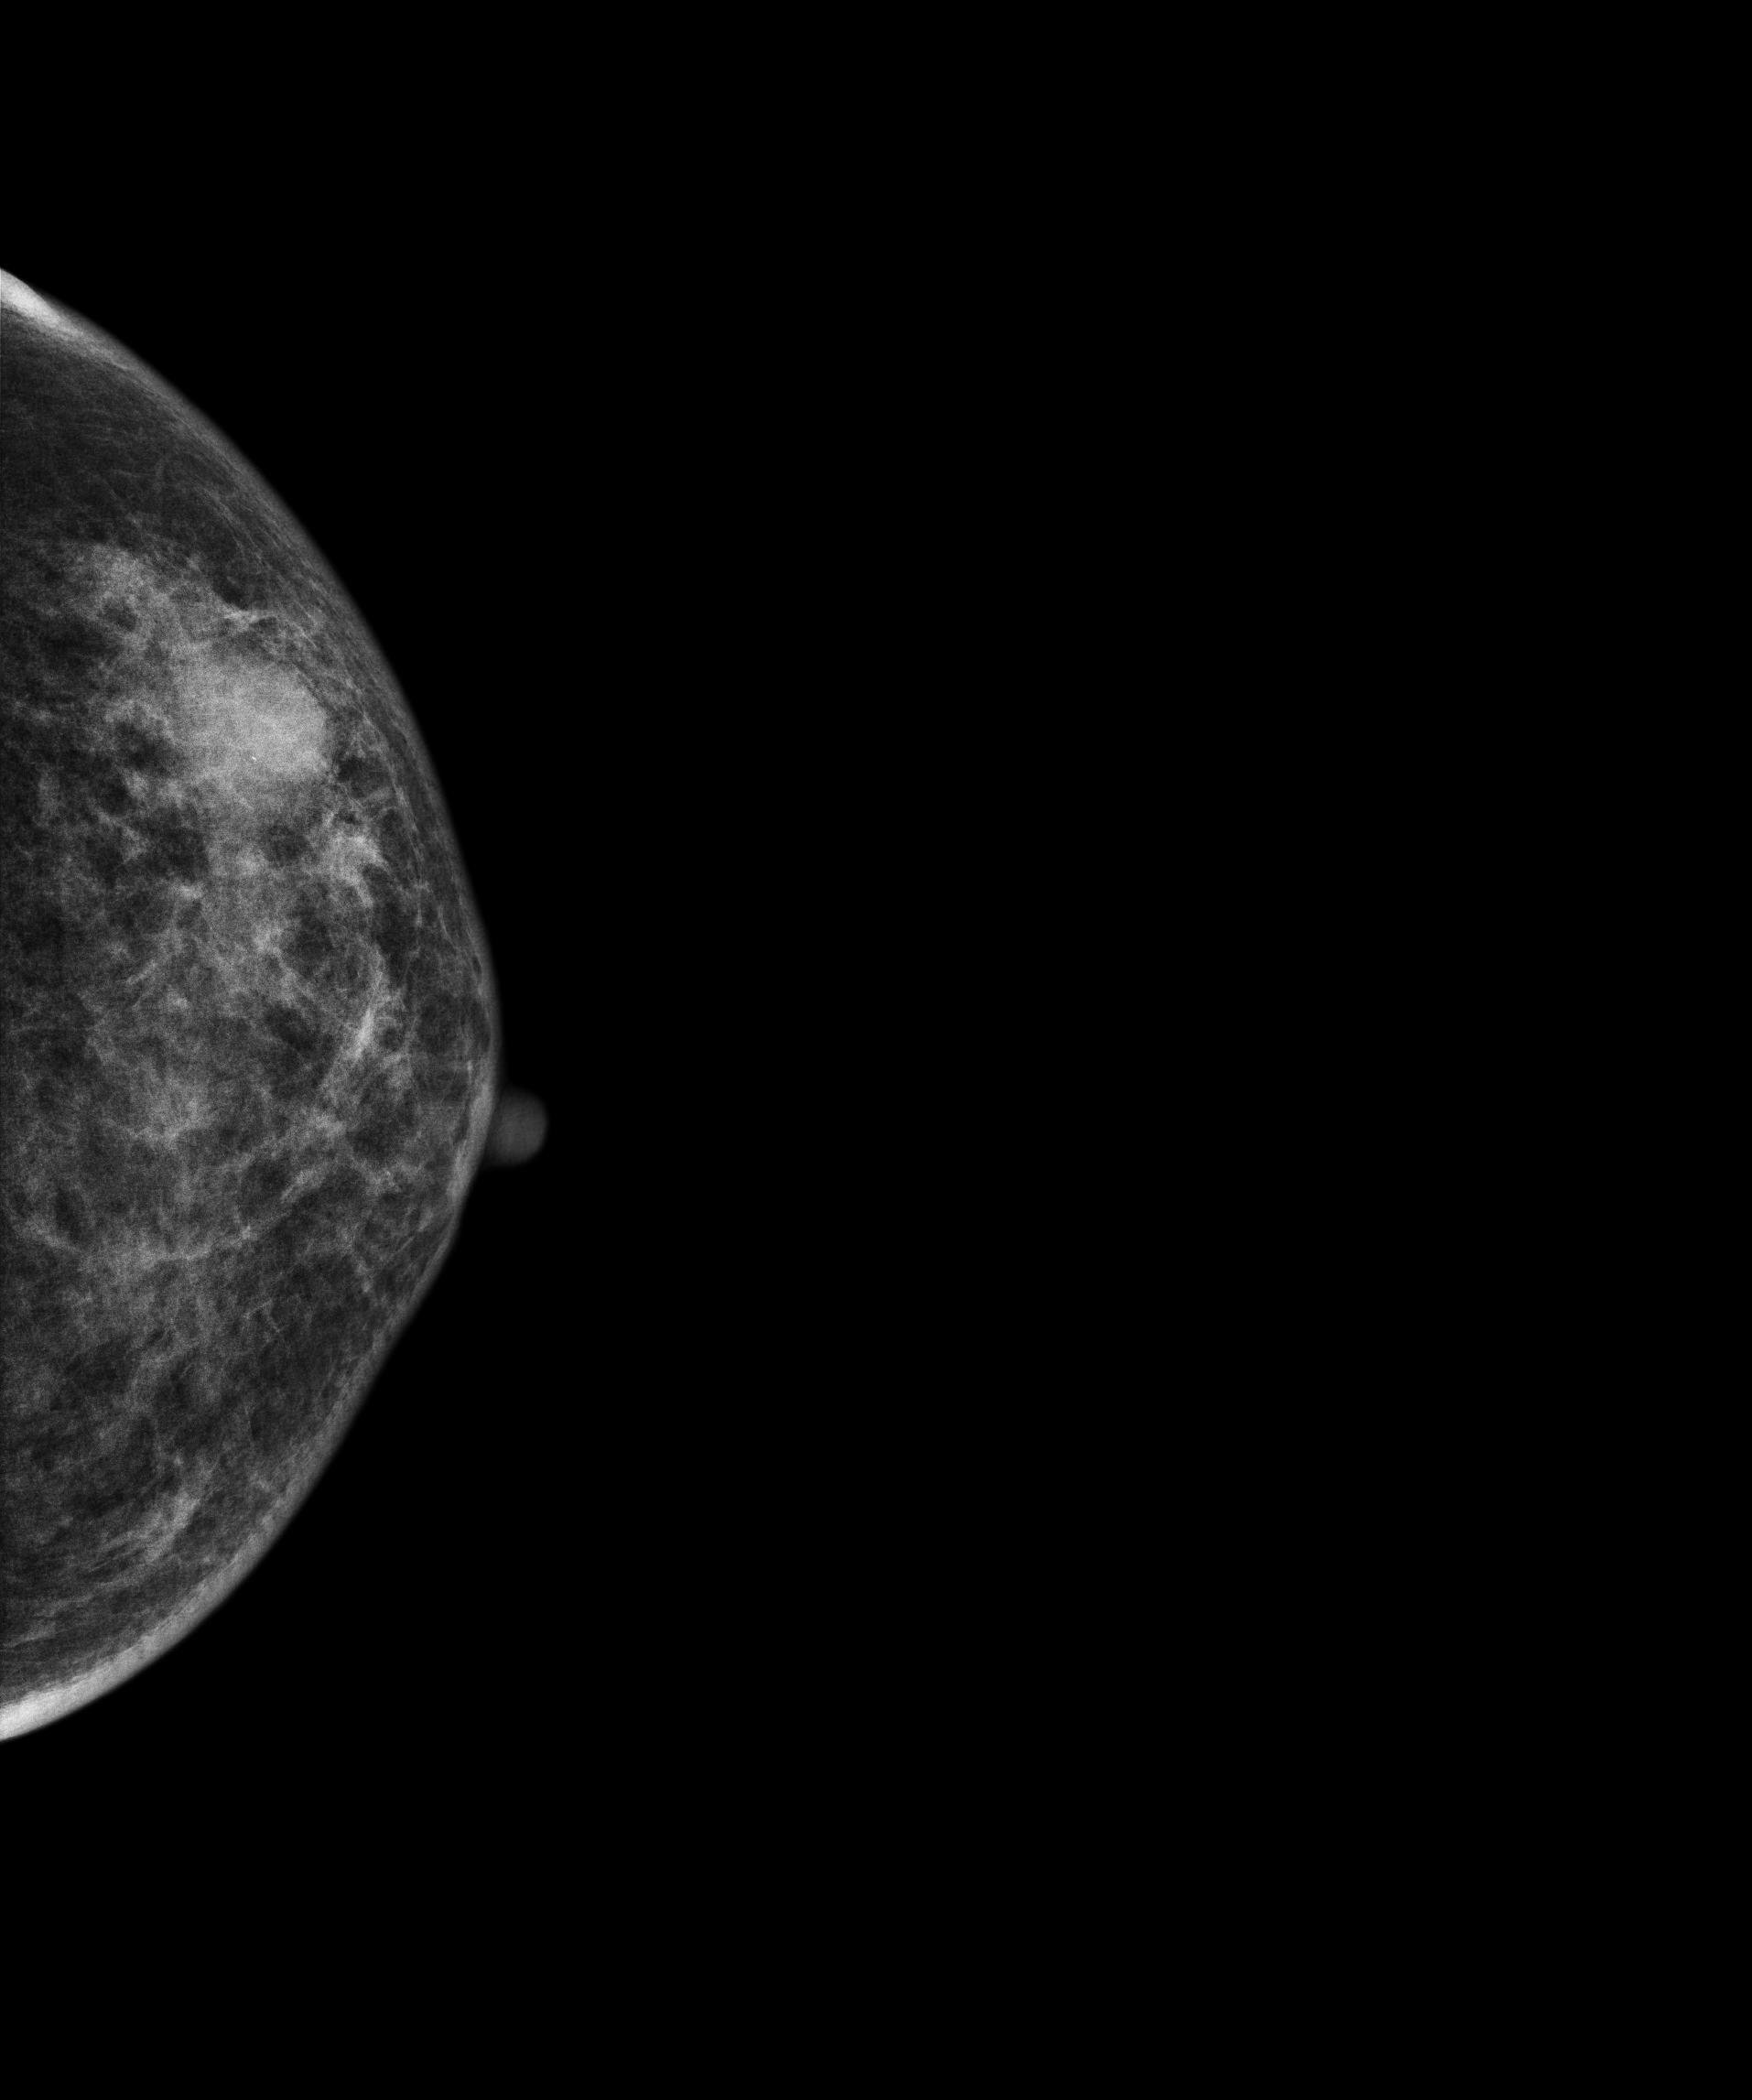
Mammogram — left cranio-caudal. 78 y/o patient.
This breast has a mass, biopsy-confirmed malignant. Molecular subtype: HER2-enriched.